Cranio-caudal mammogram of the right breast. 40-year-old patient.
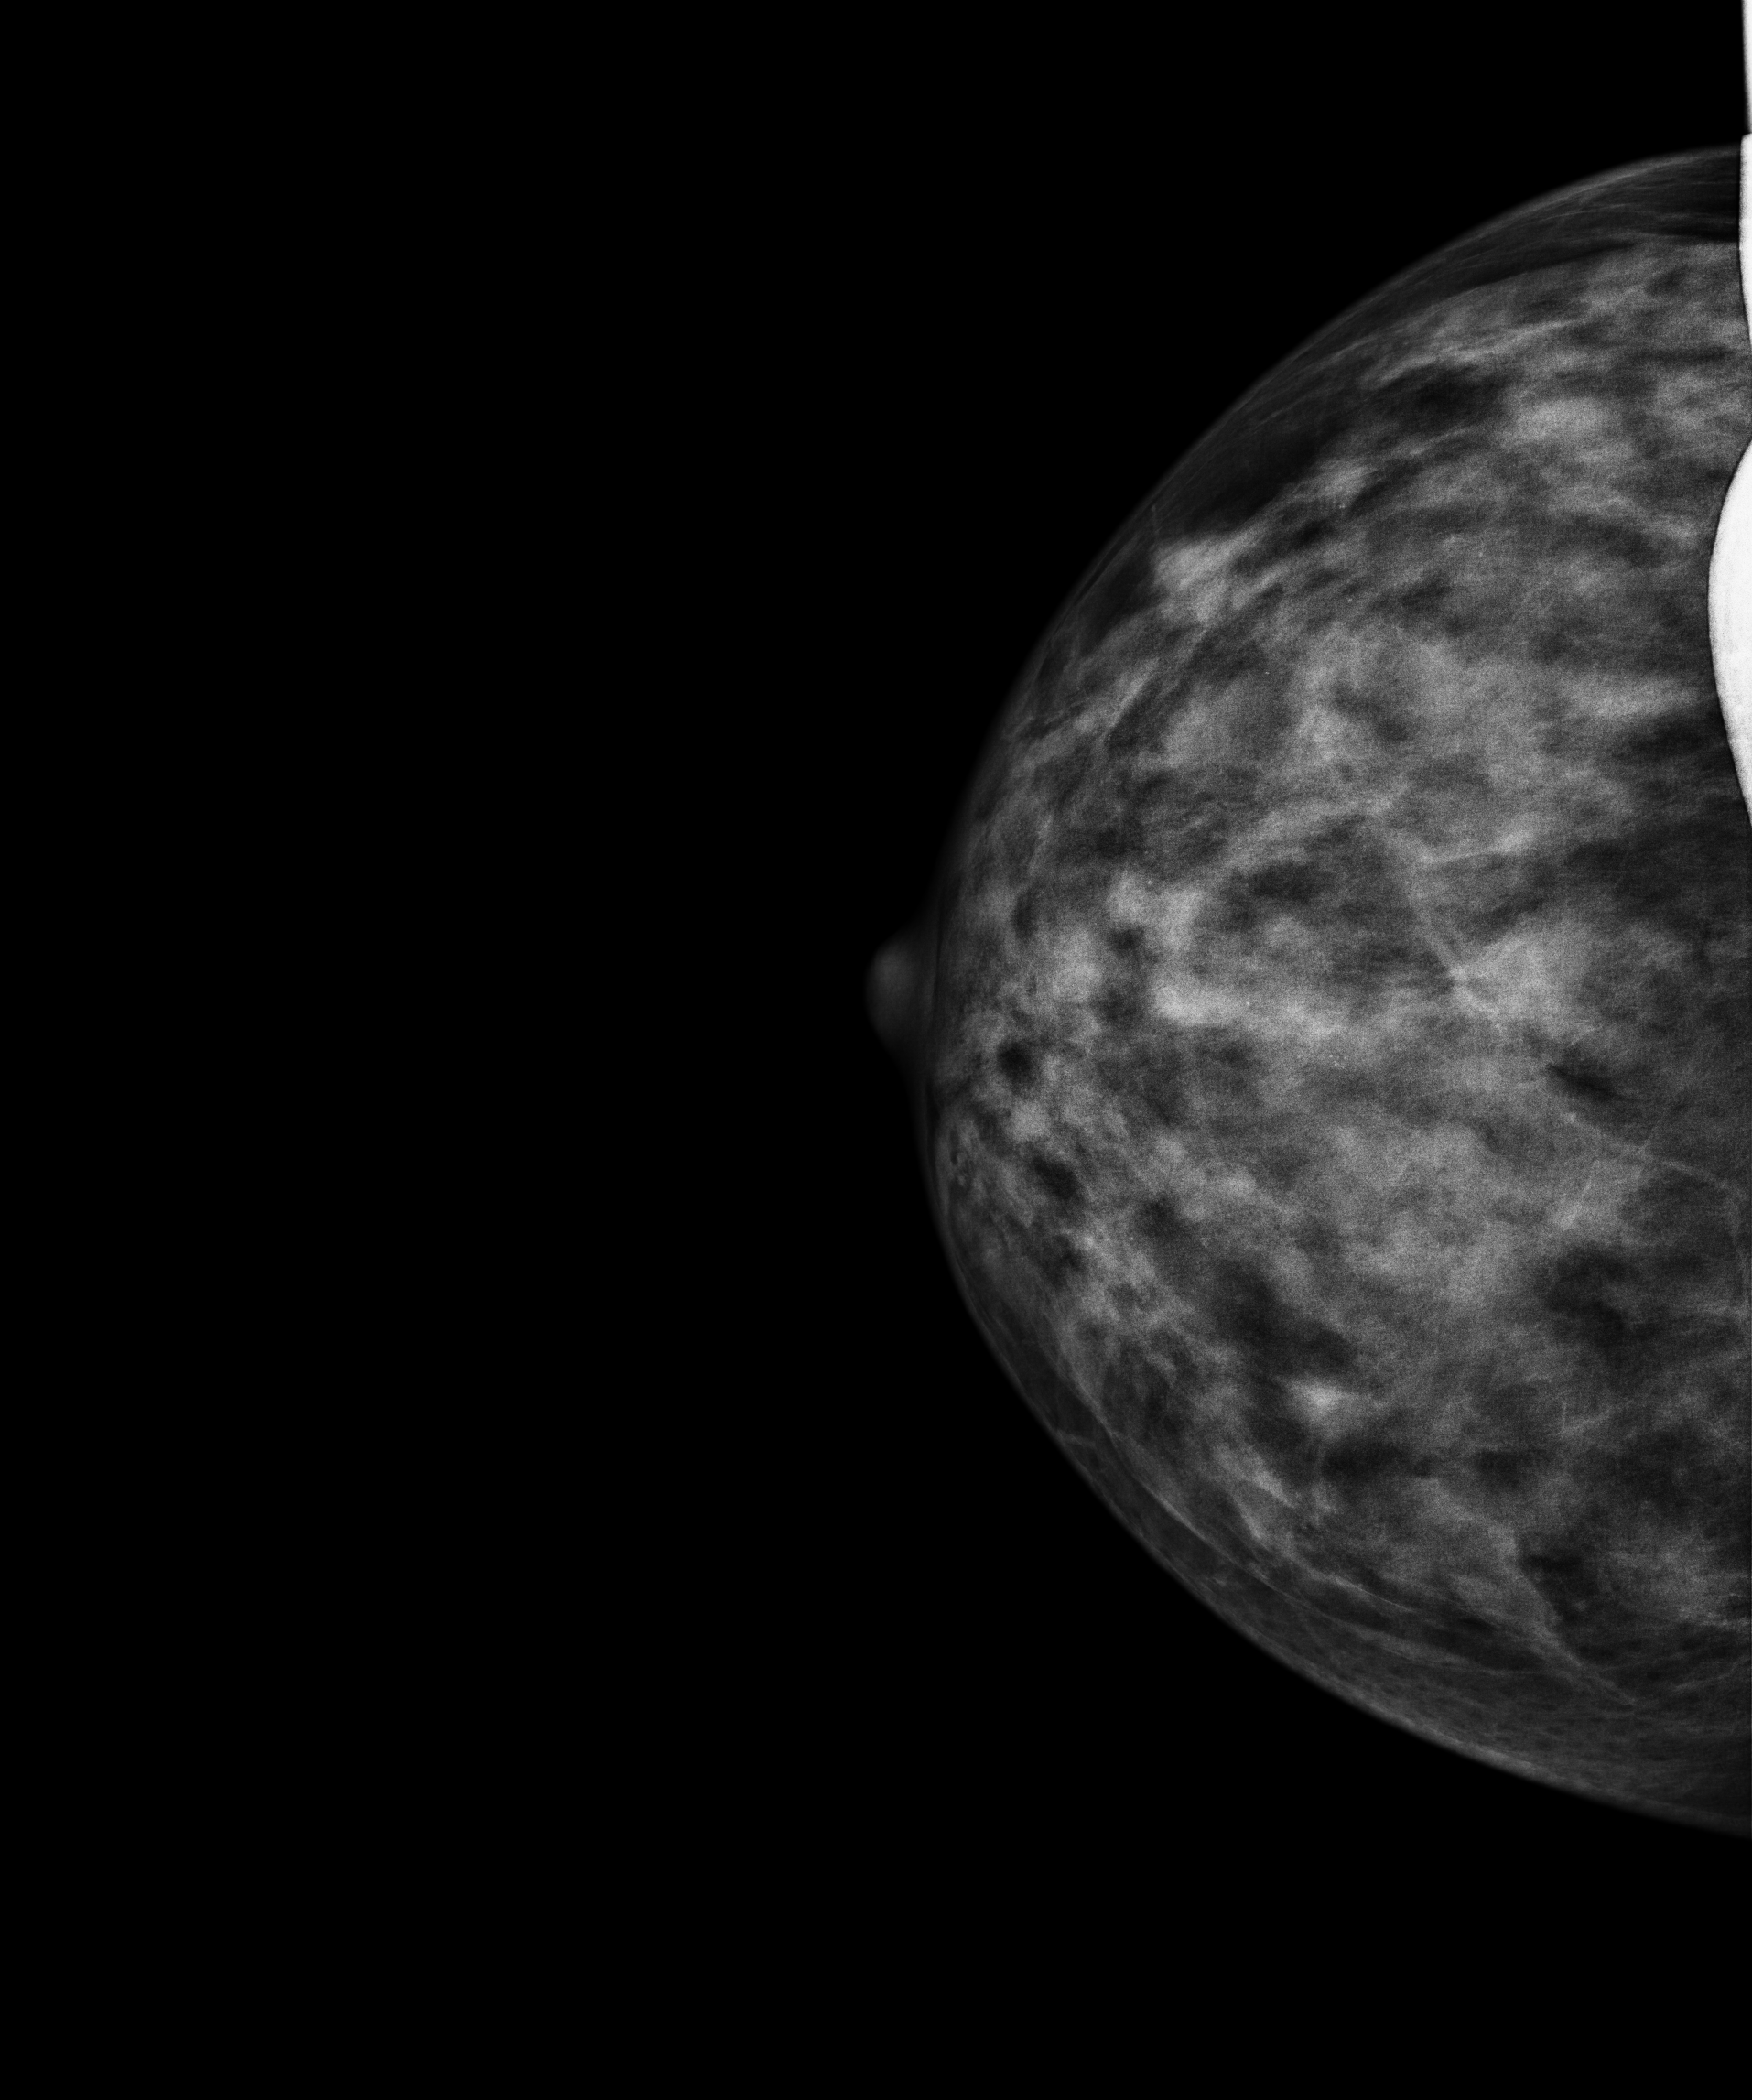
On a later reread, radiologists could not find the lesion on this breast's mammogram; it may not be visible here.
This breast has a mass, biopsy-proven benign.